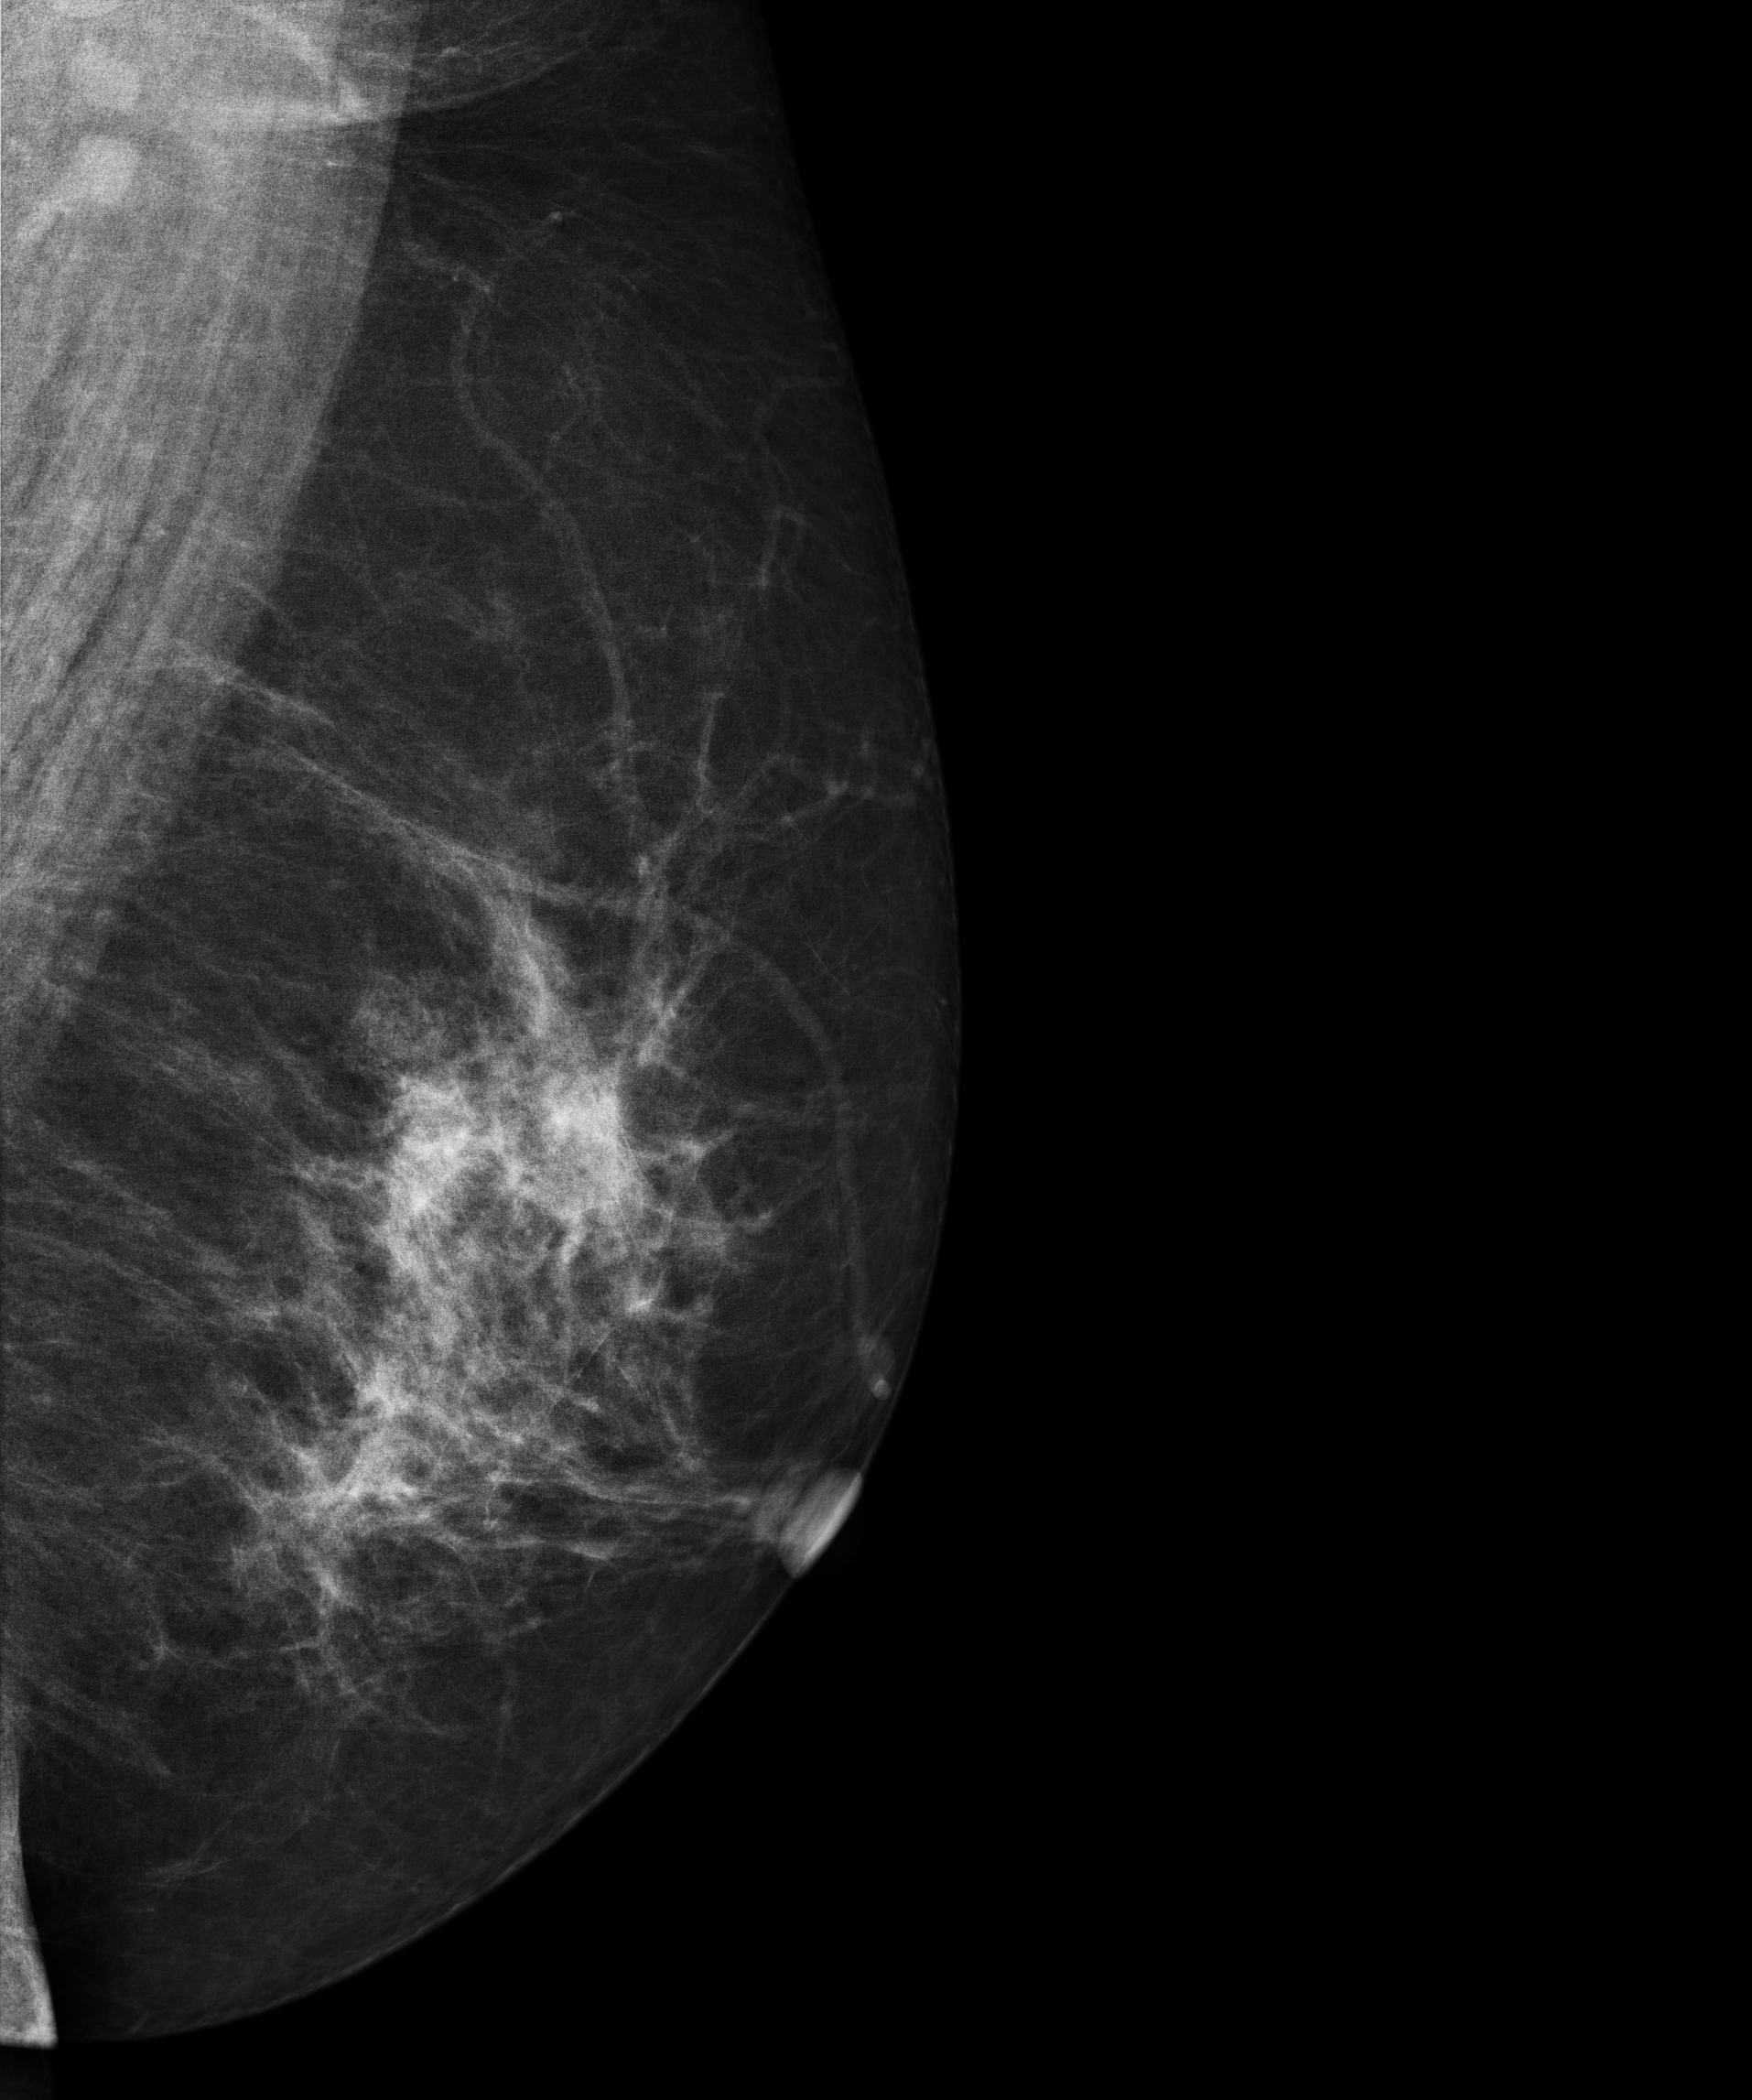
Digital mammography. Left breast, MLO projection. 51 y/o patient.
Contralateral breast — no documented abnormality on this side.